CC mammogram of the right breast. 47 y/o patient.
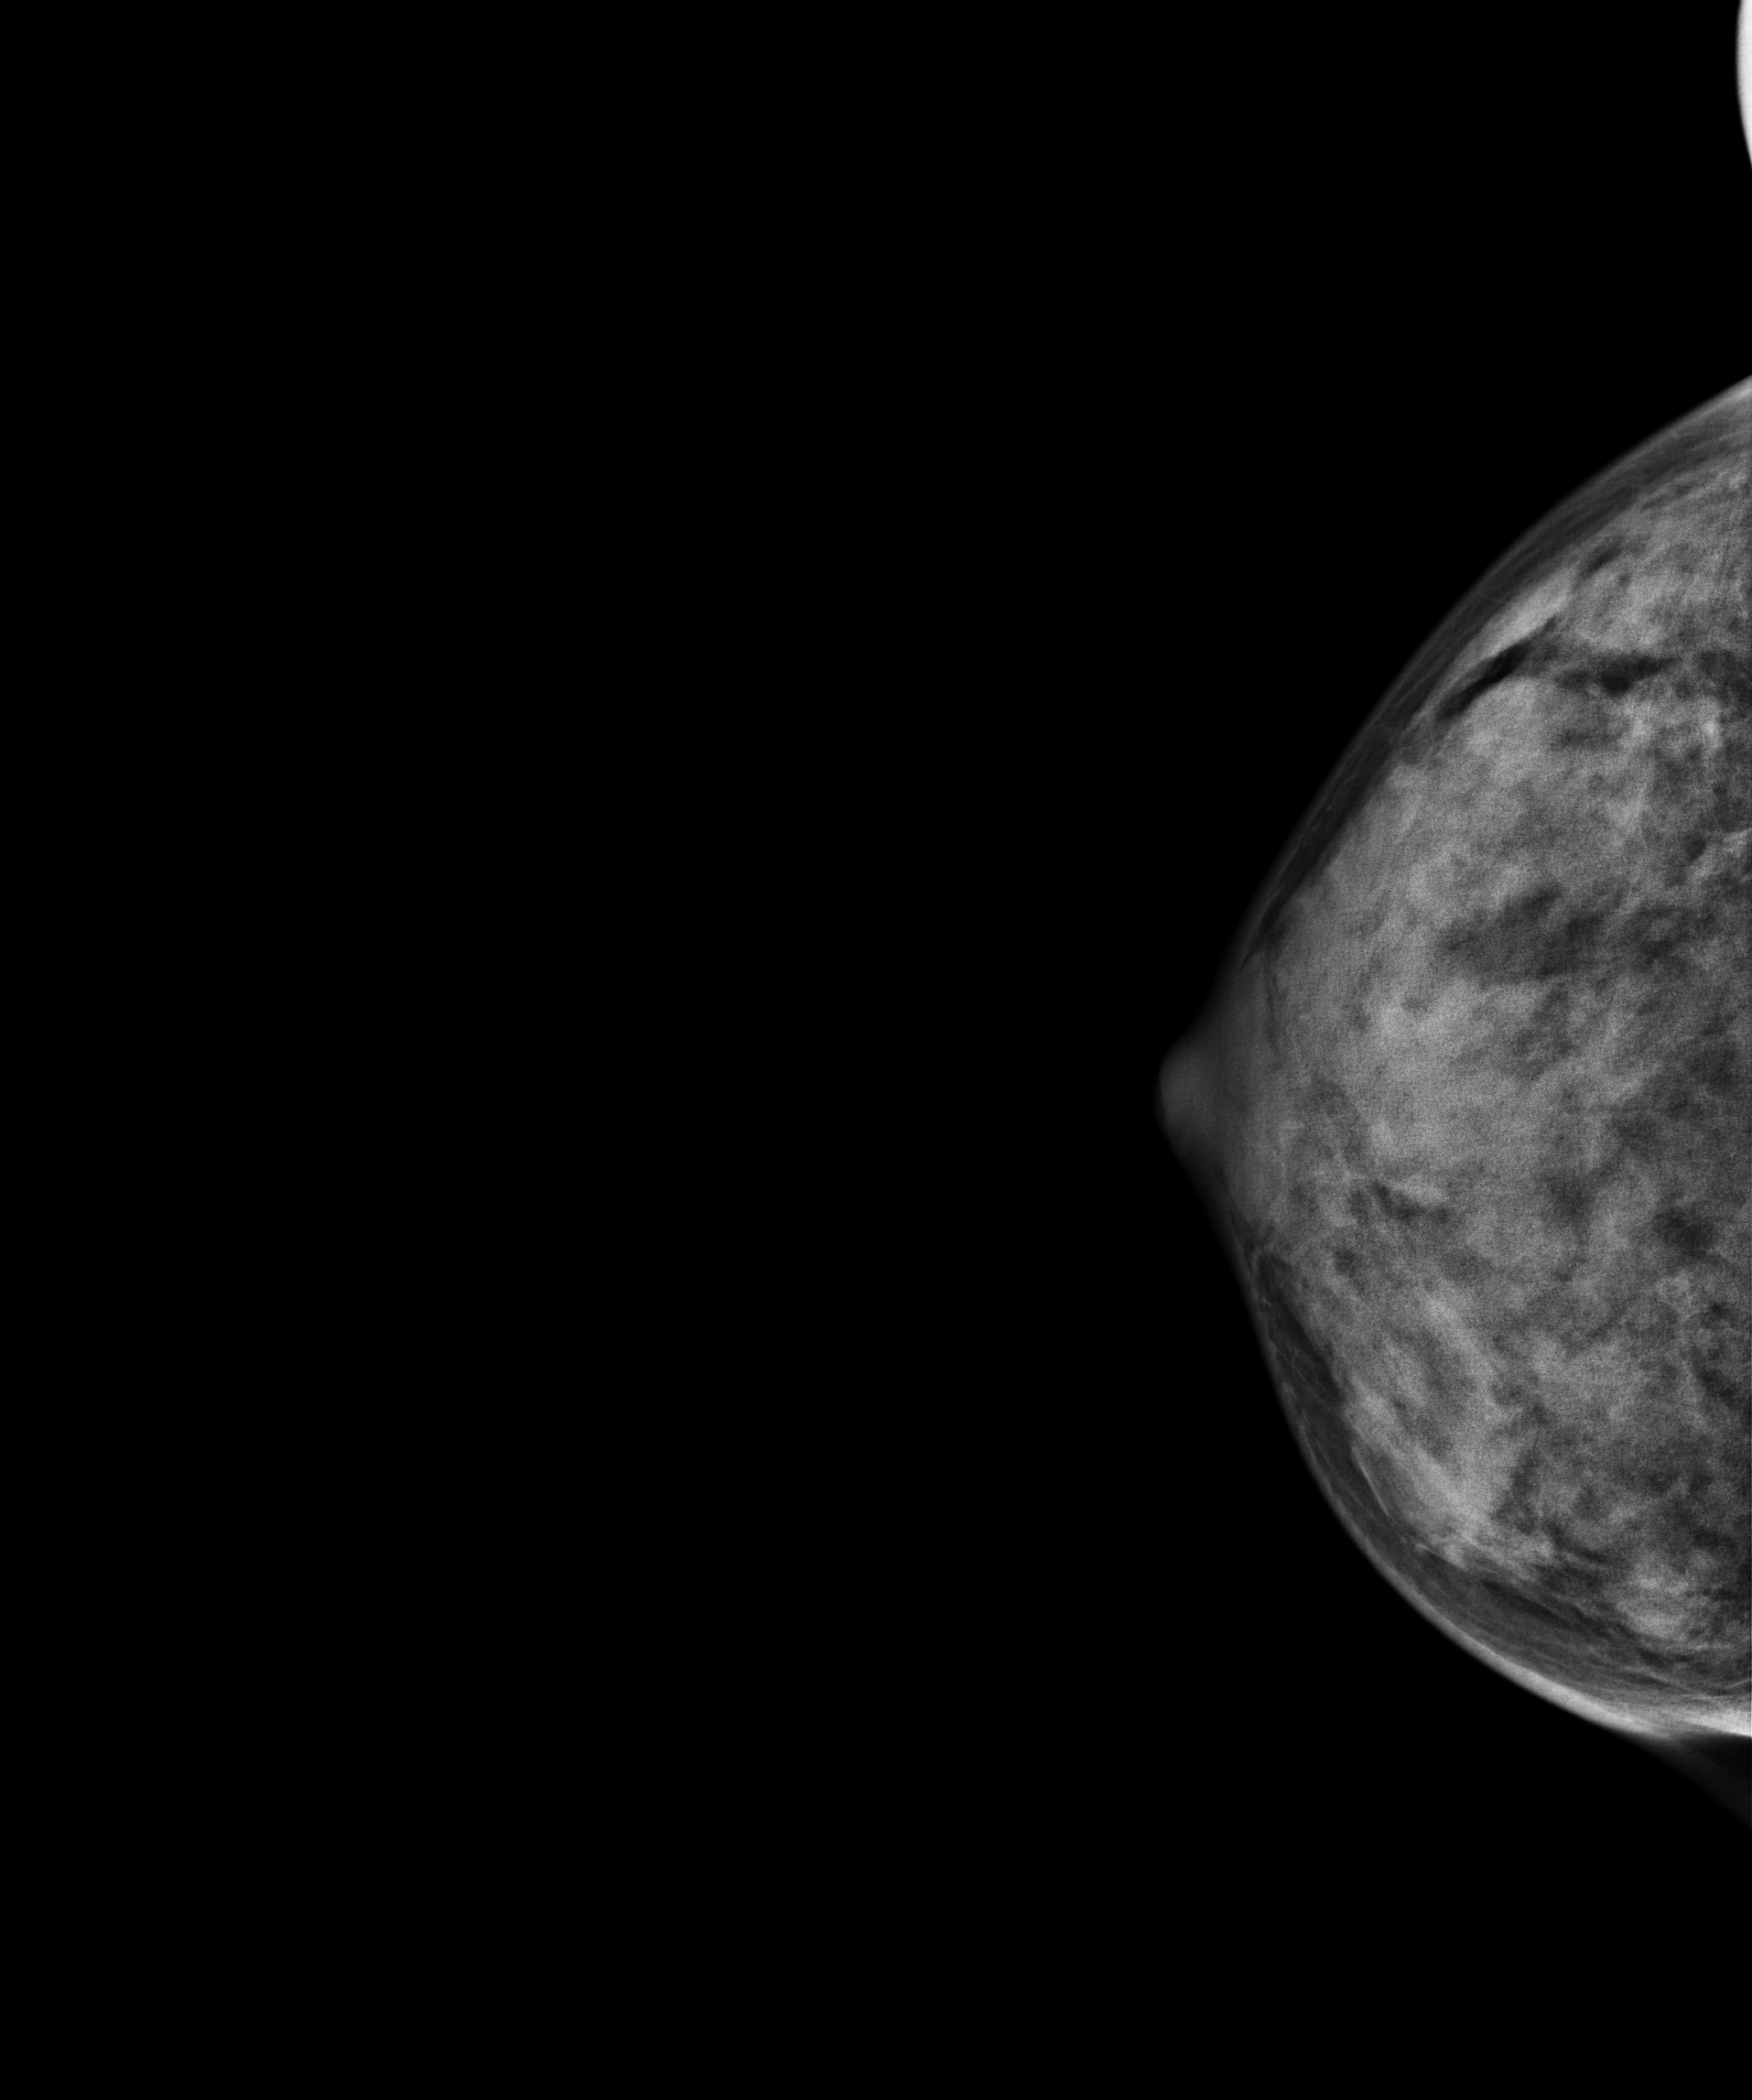
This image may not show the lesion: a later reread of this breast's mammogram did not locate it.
This breast has a mass, pathology-confirmed benign.